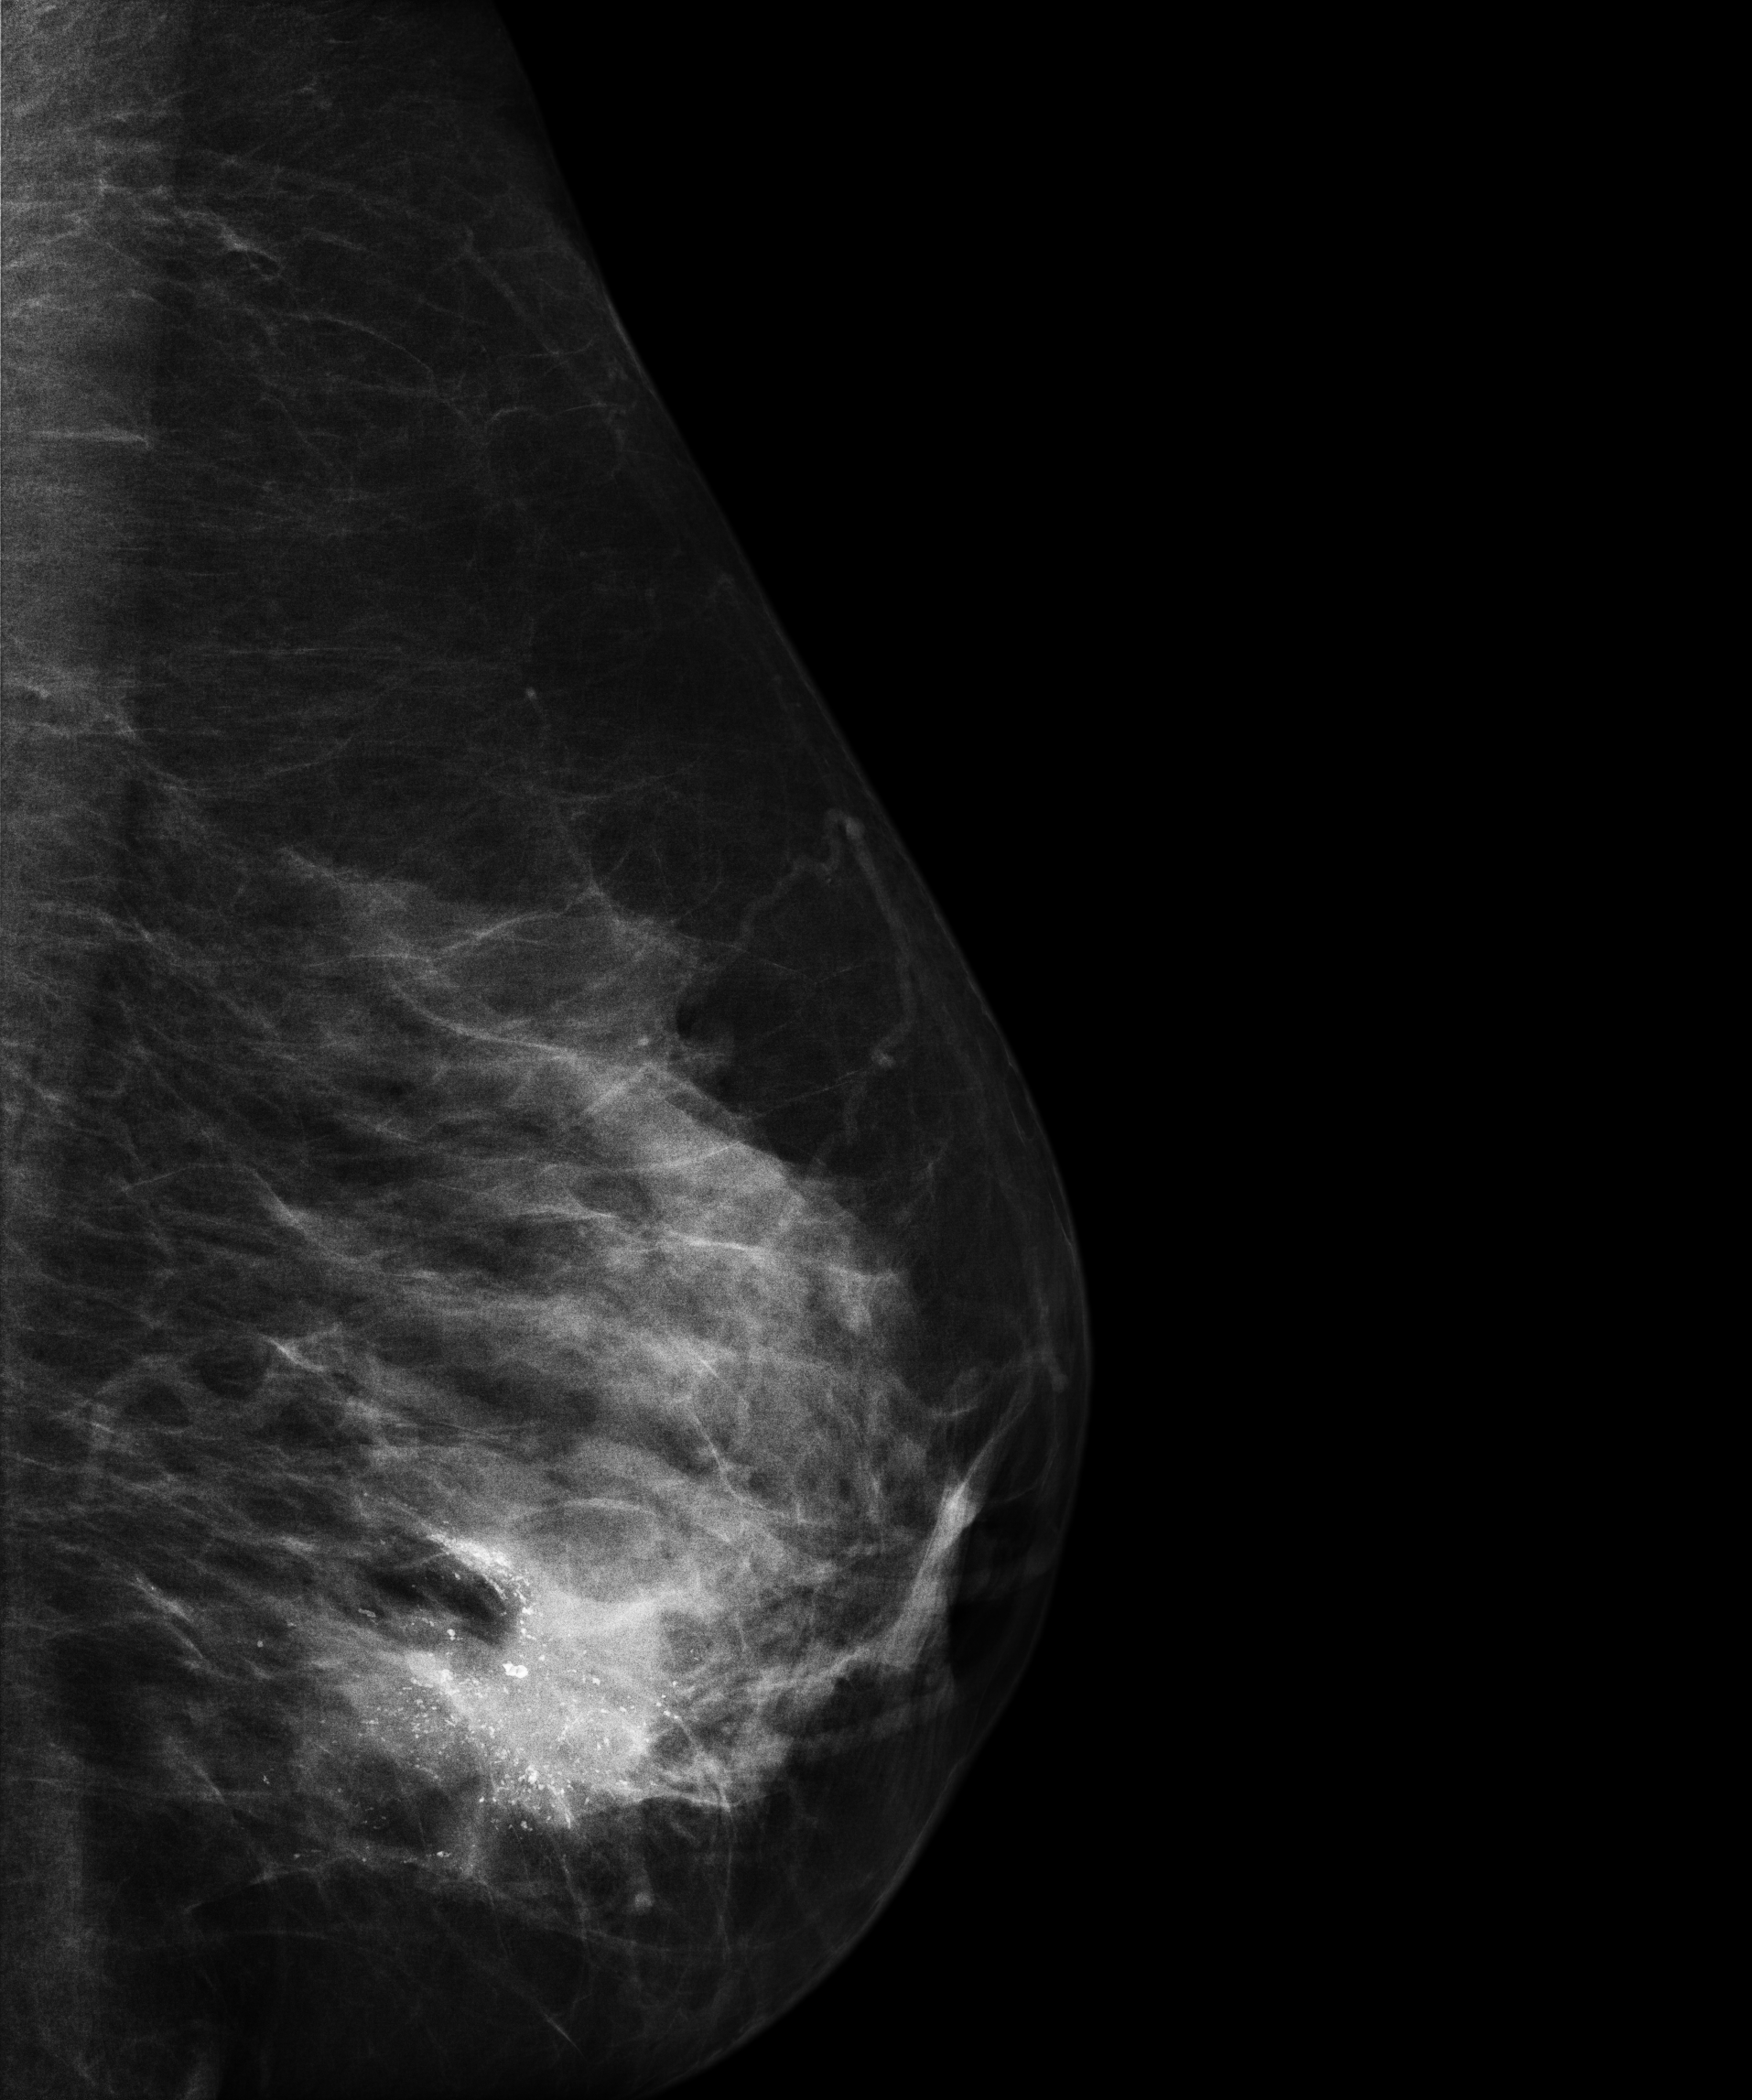
Mammogram — left medio-lateral oblique. Patient age 61.
This breast has a mass and calcifications, histologically confirmed malignant. Molecular subtype: HER2-enriched.